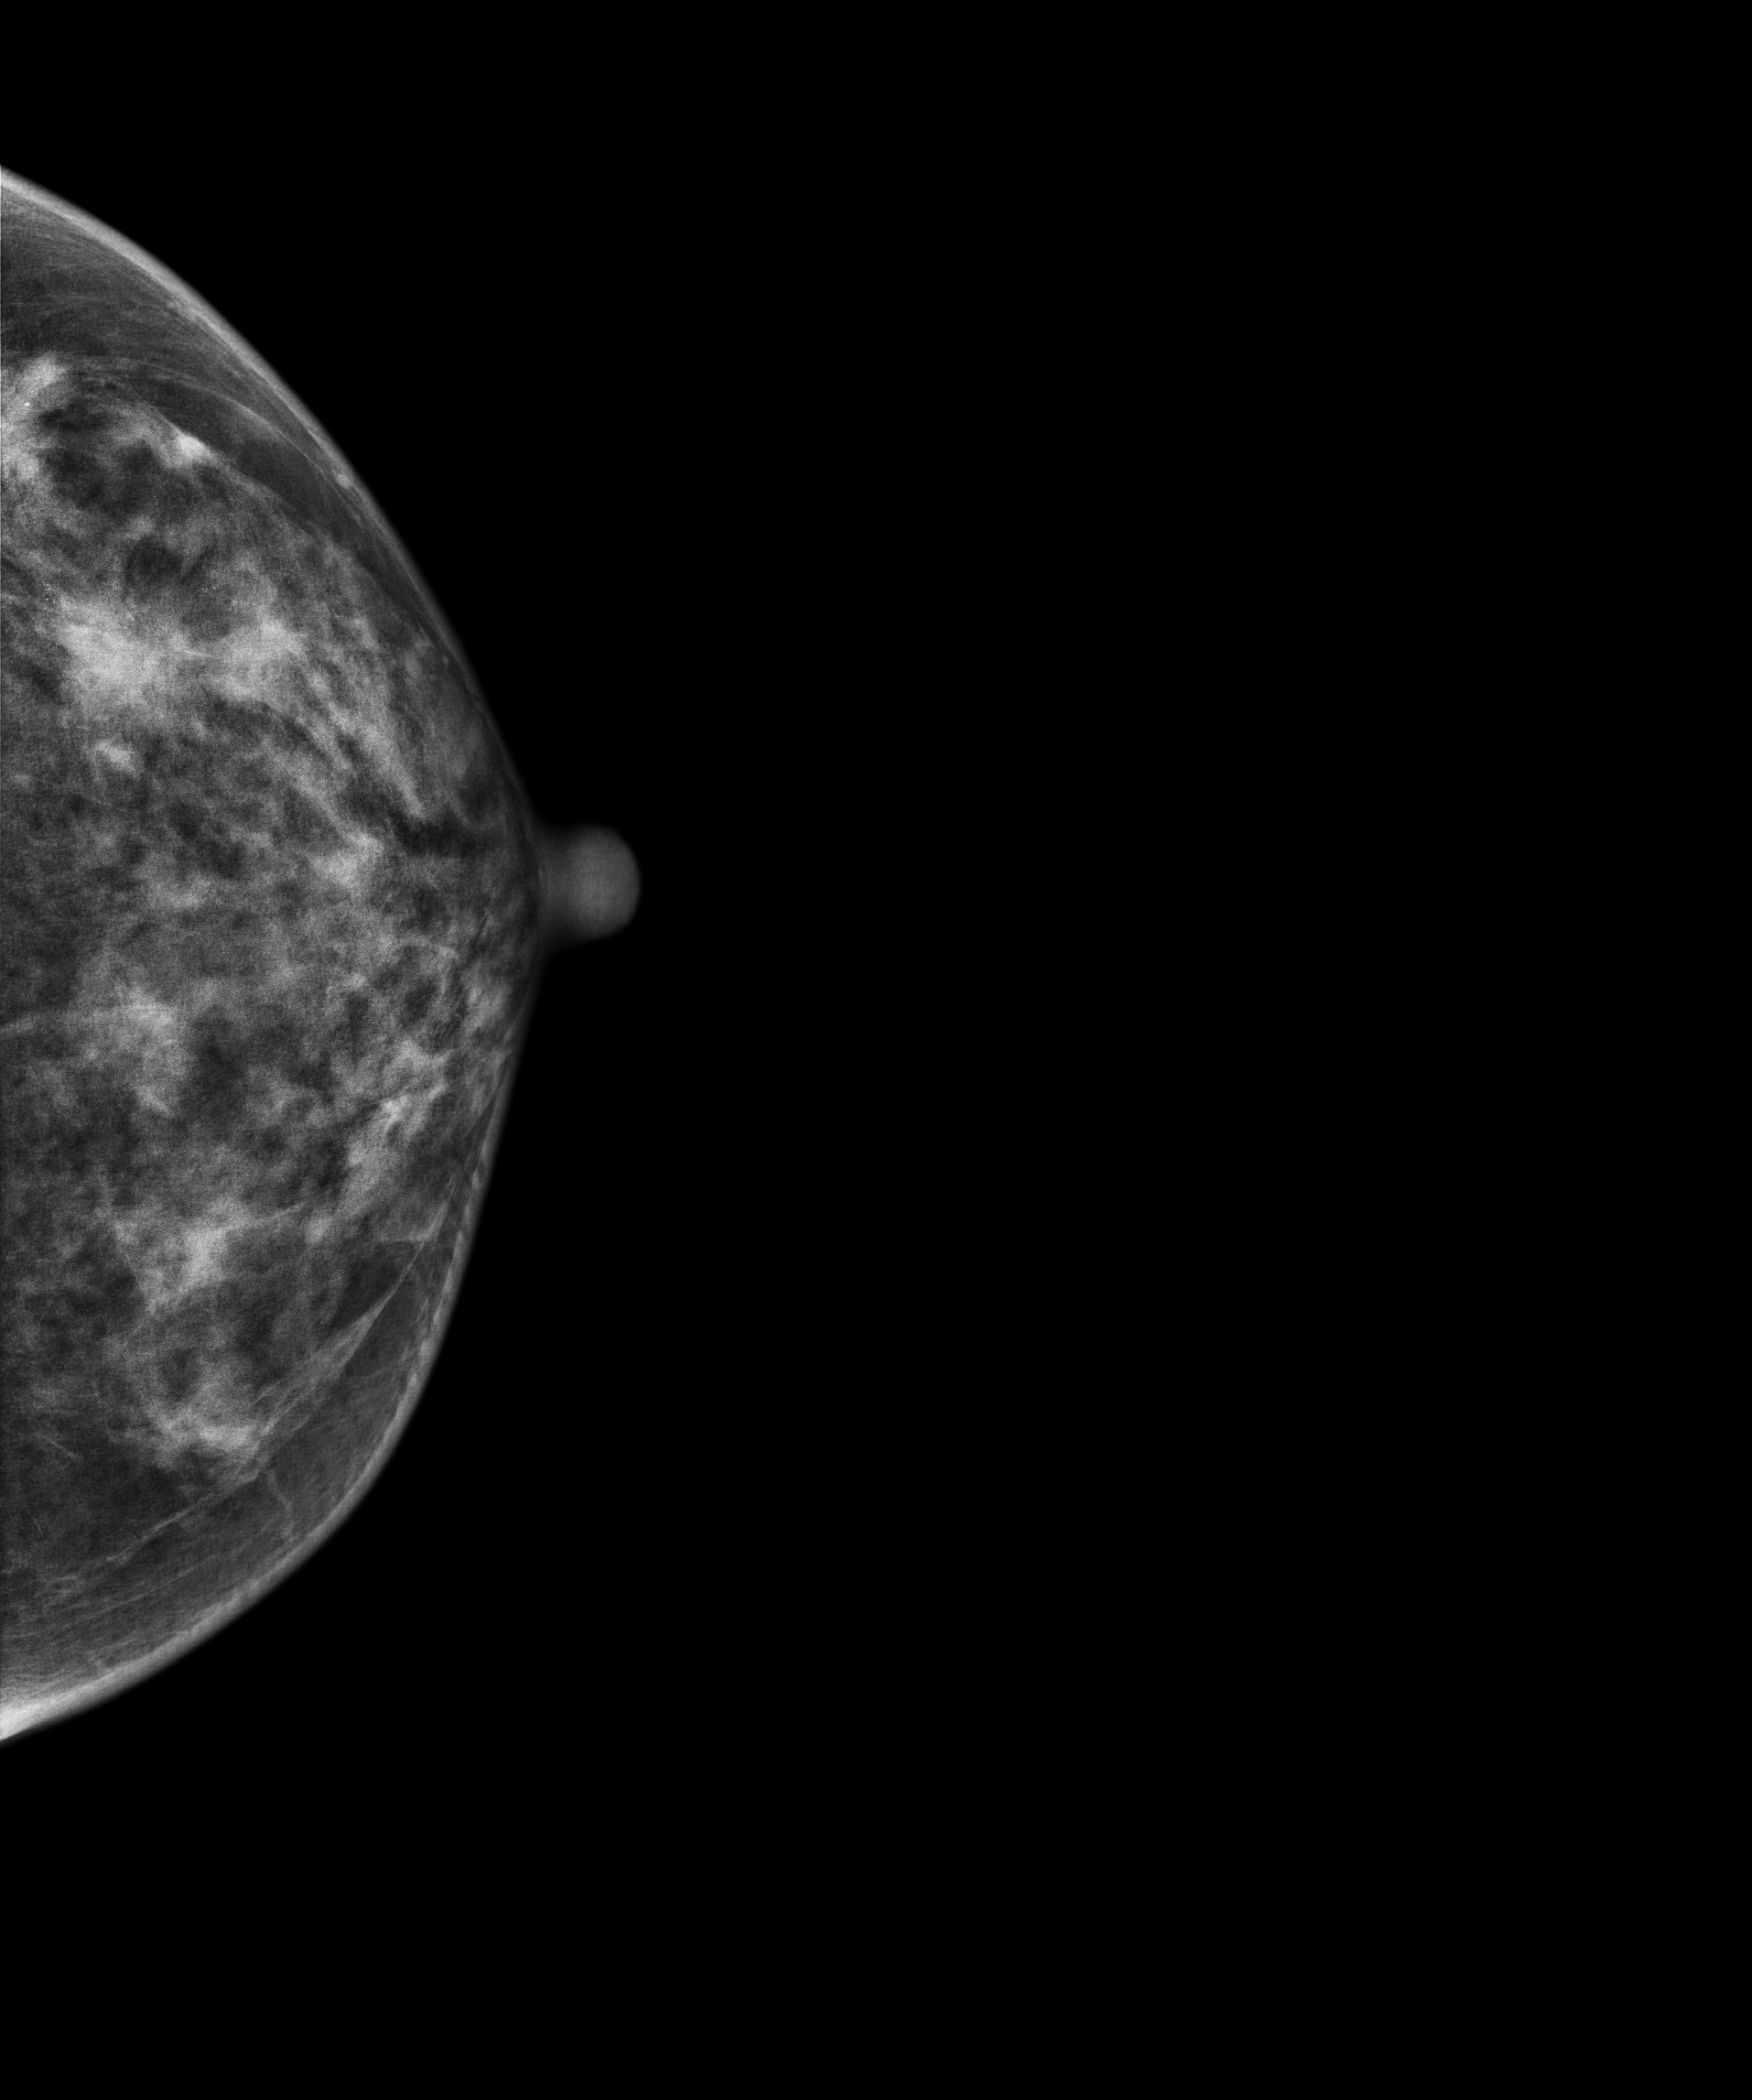
Mammogram — left cranio-caudal. Patient age 33.
This breast has a mass, biopsy-proven malignant.